MLO mammogram of the left breast. 55 y/o patient.
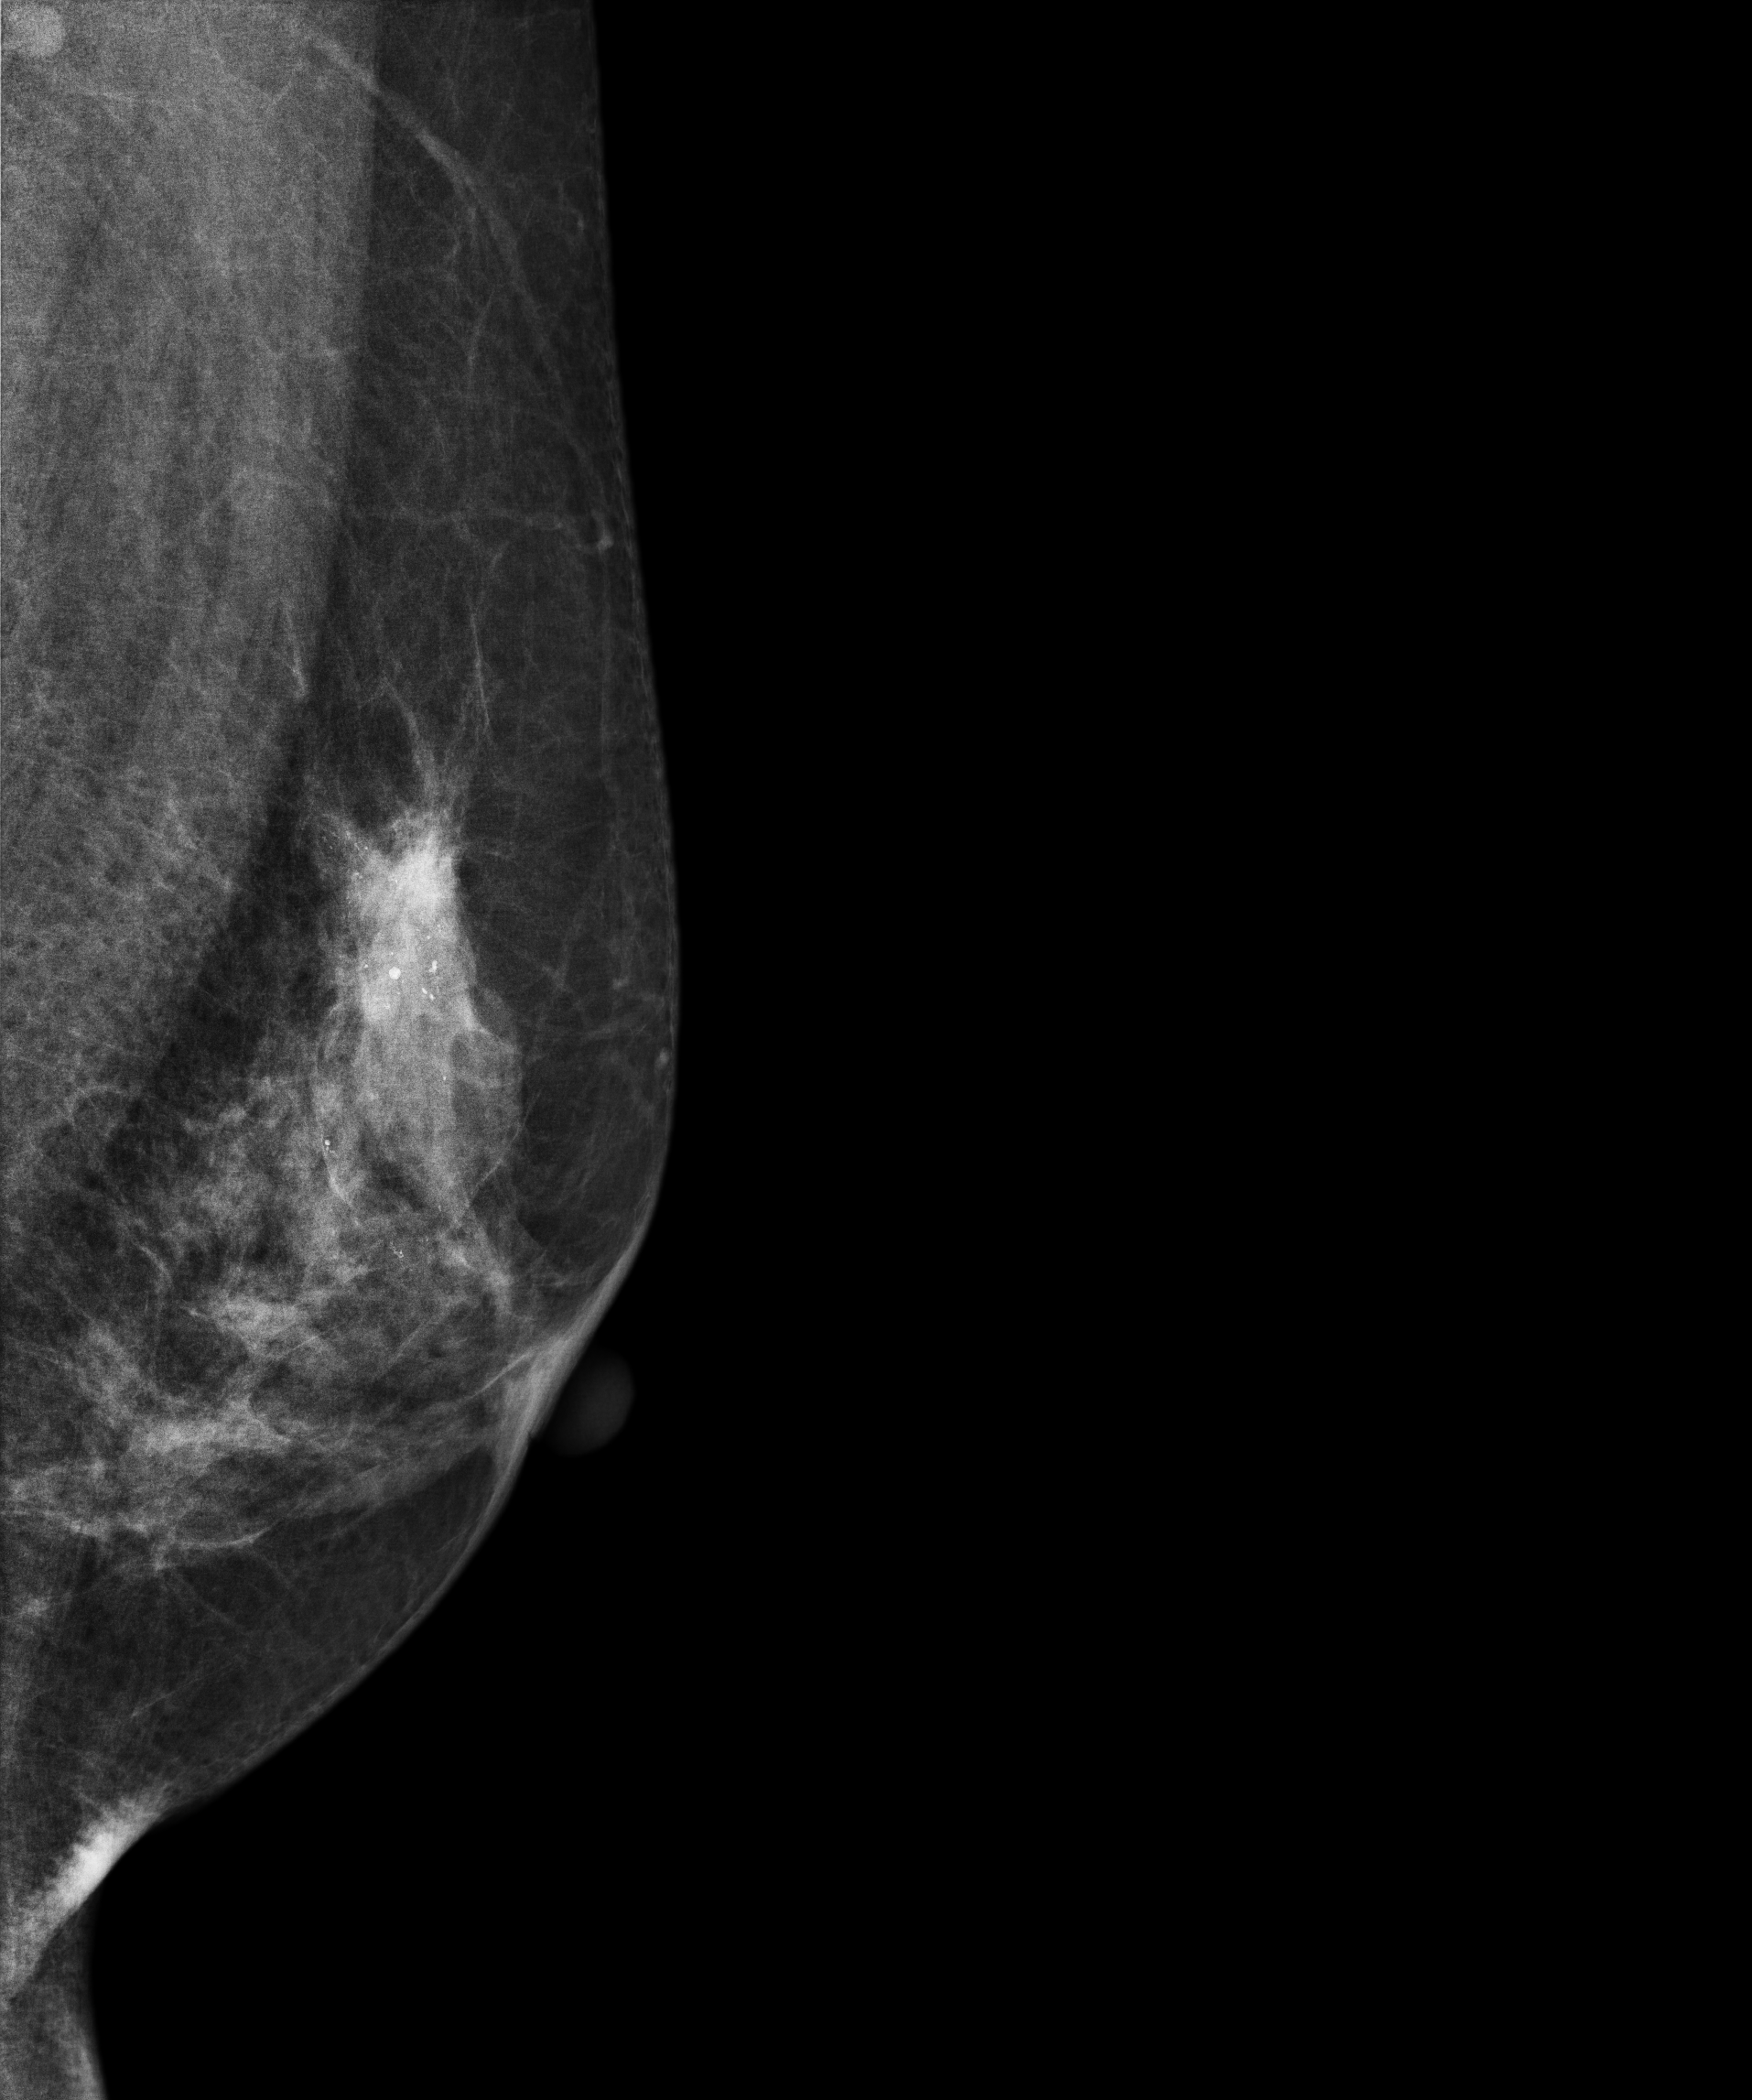
This breast has a mass and calcifications, pathology-confirmed malignant. Molecular subtype: HER2-enriched.